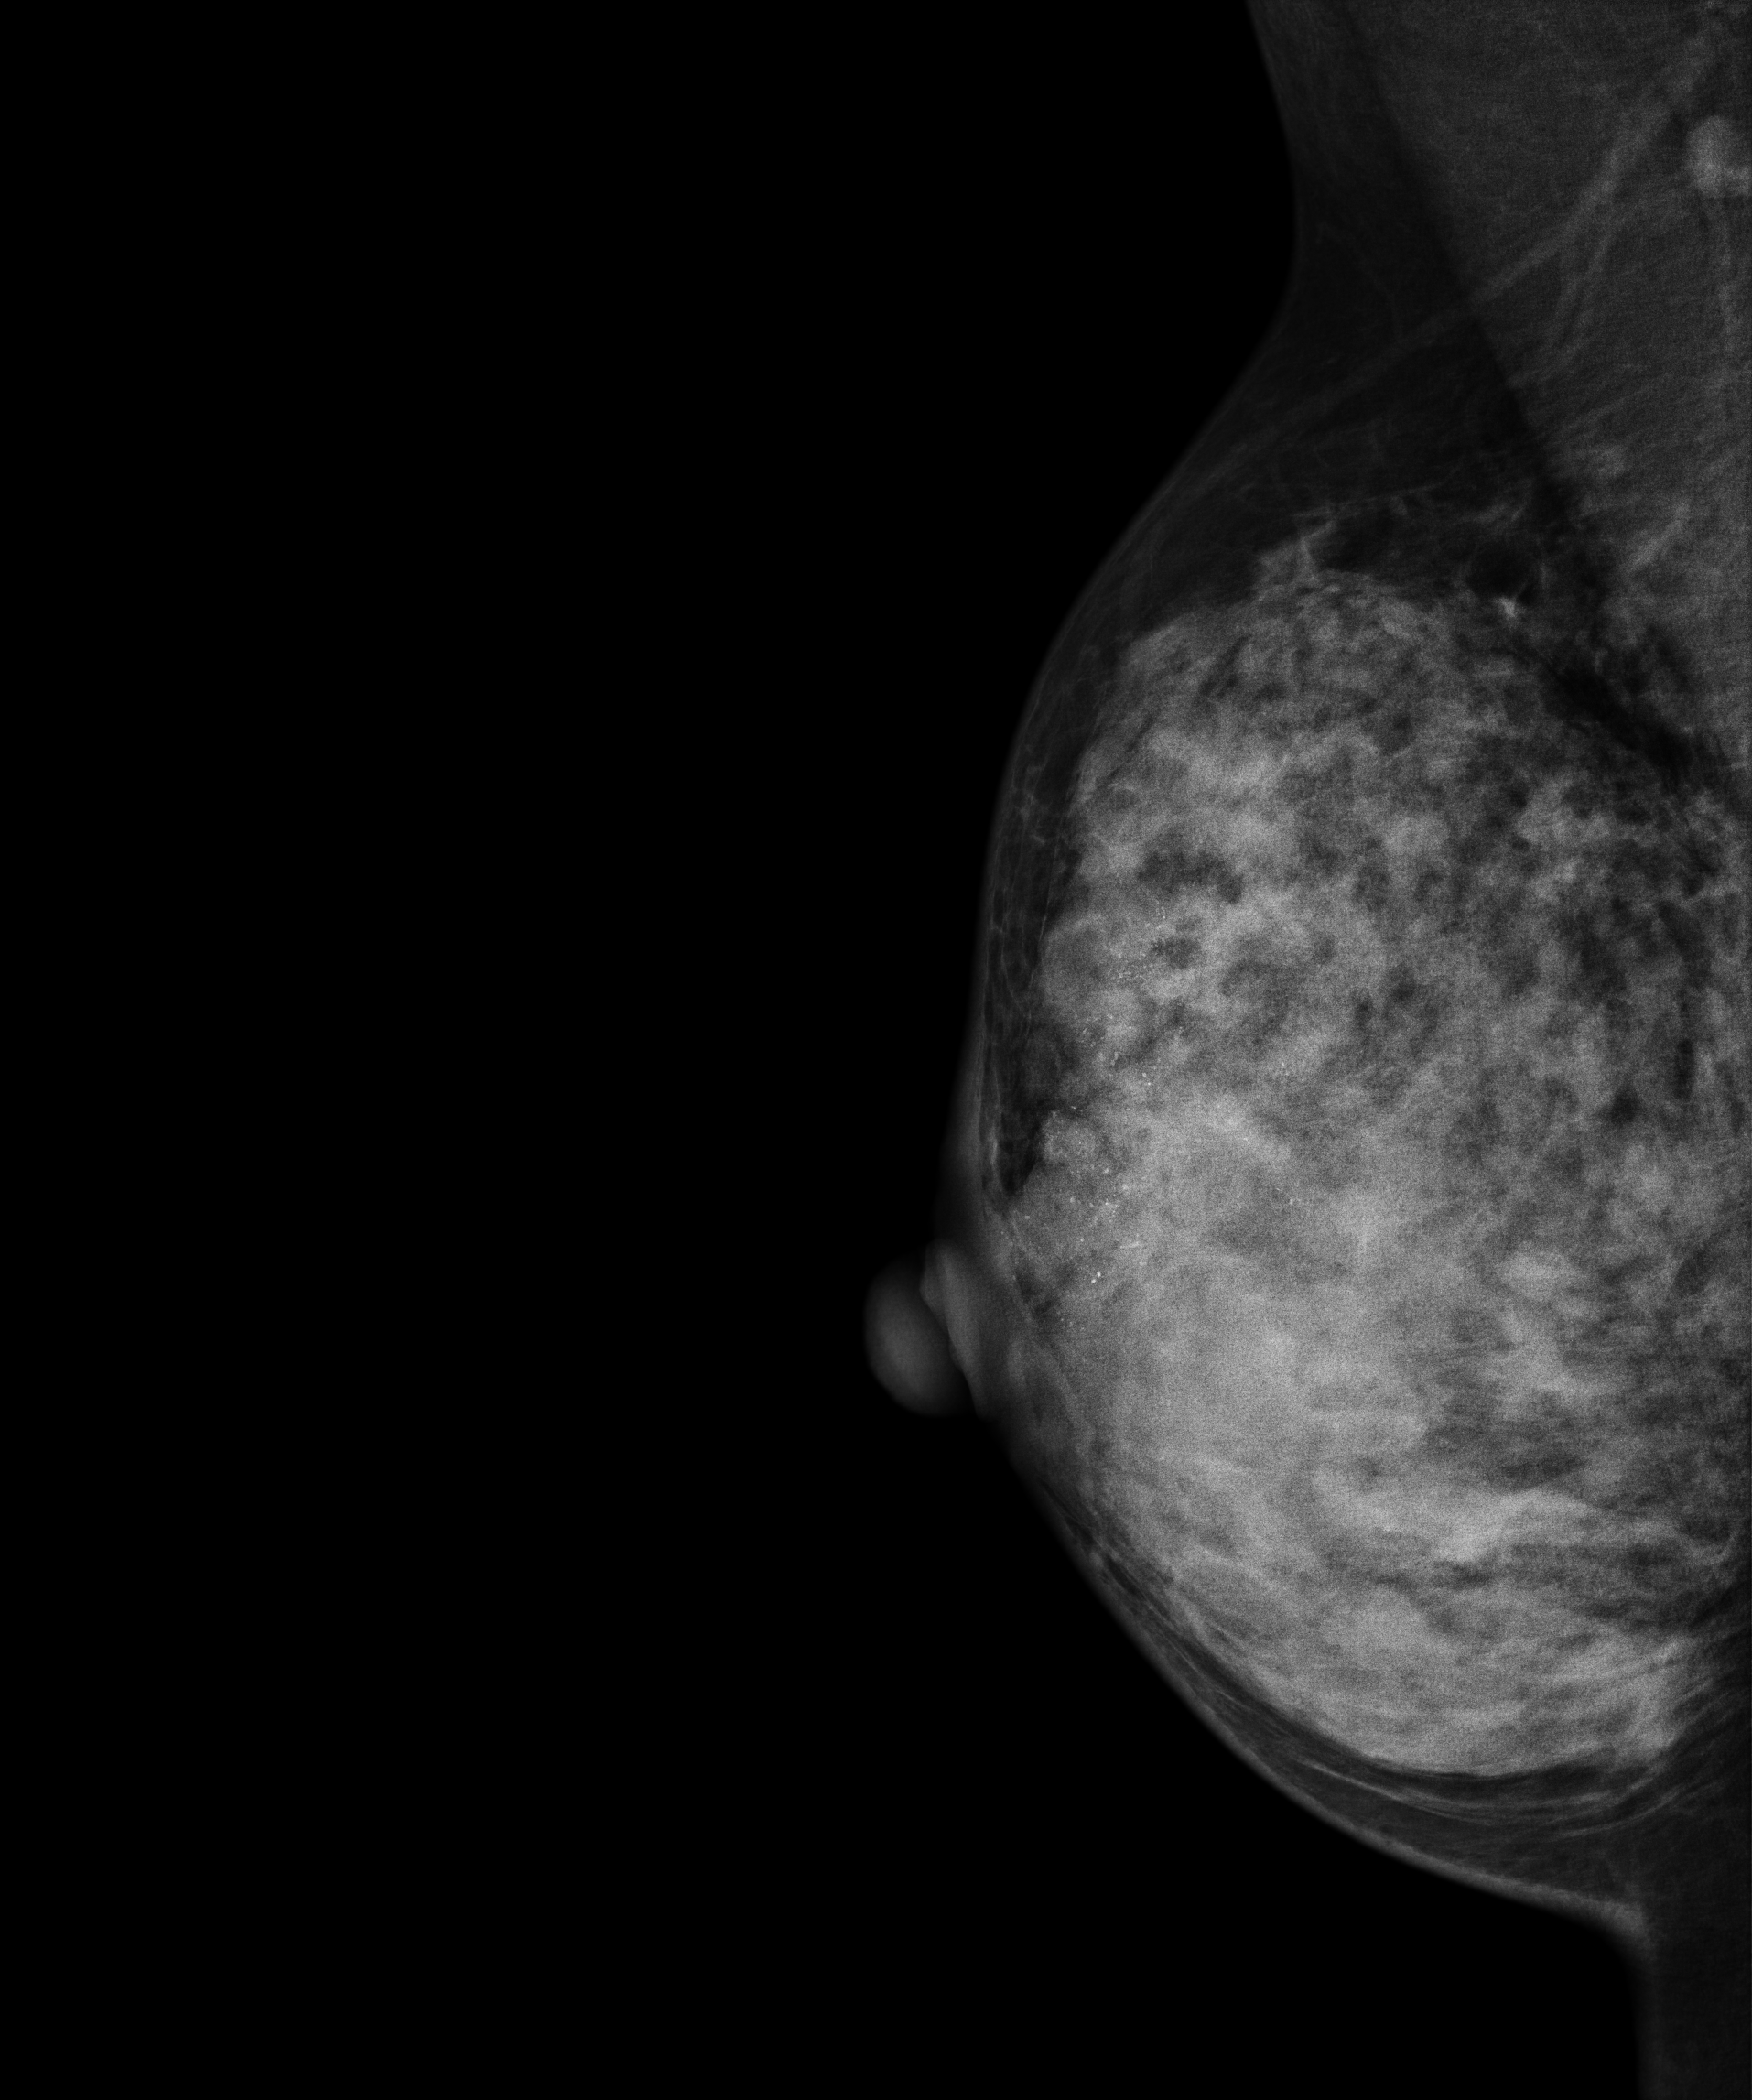
Mammogram — right medio-lateral oblique. 51 y/o patient.
This breast has calcifications, biopsy-proven malignant.